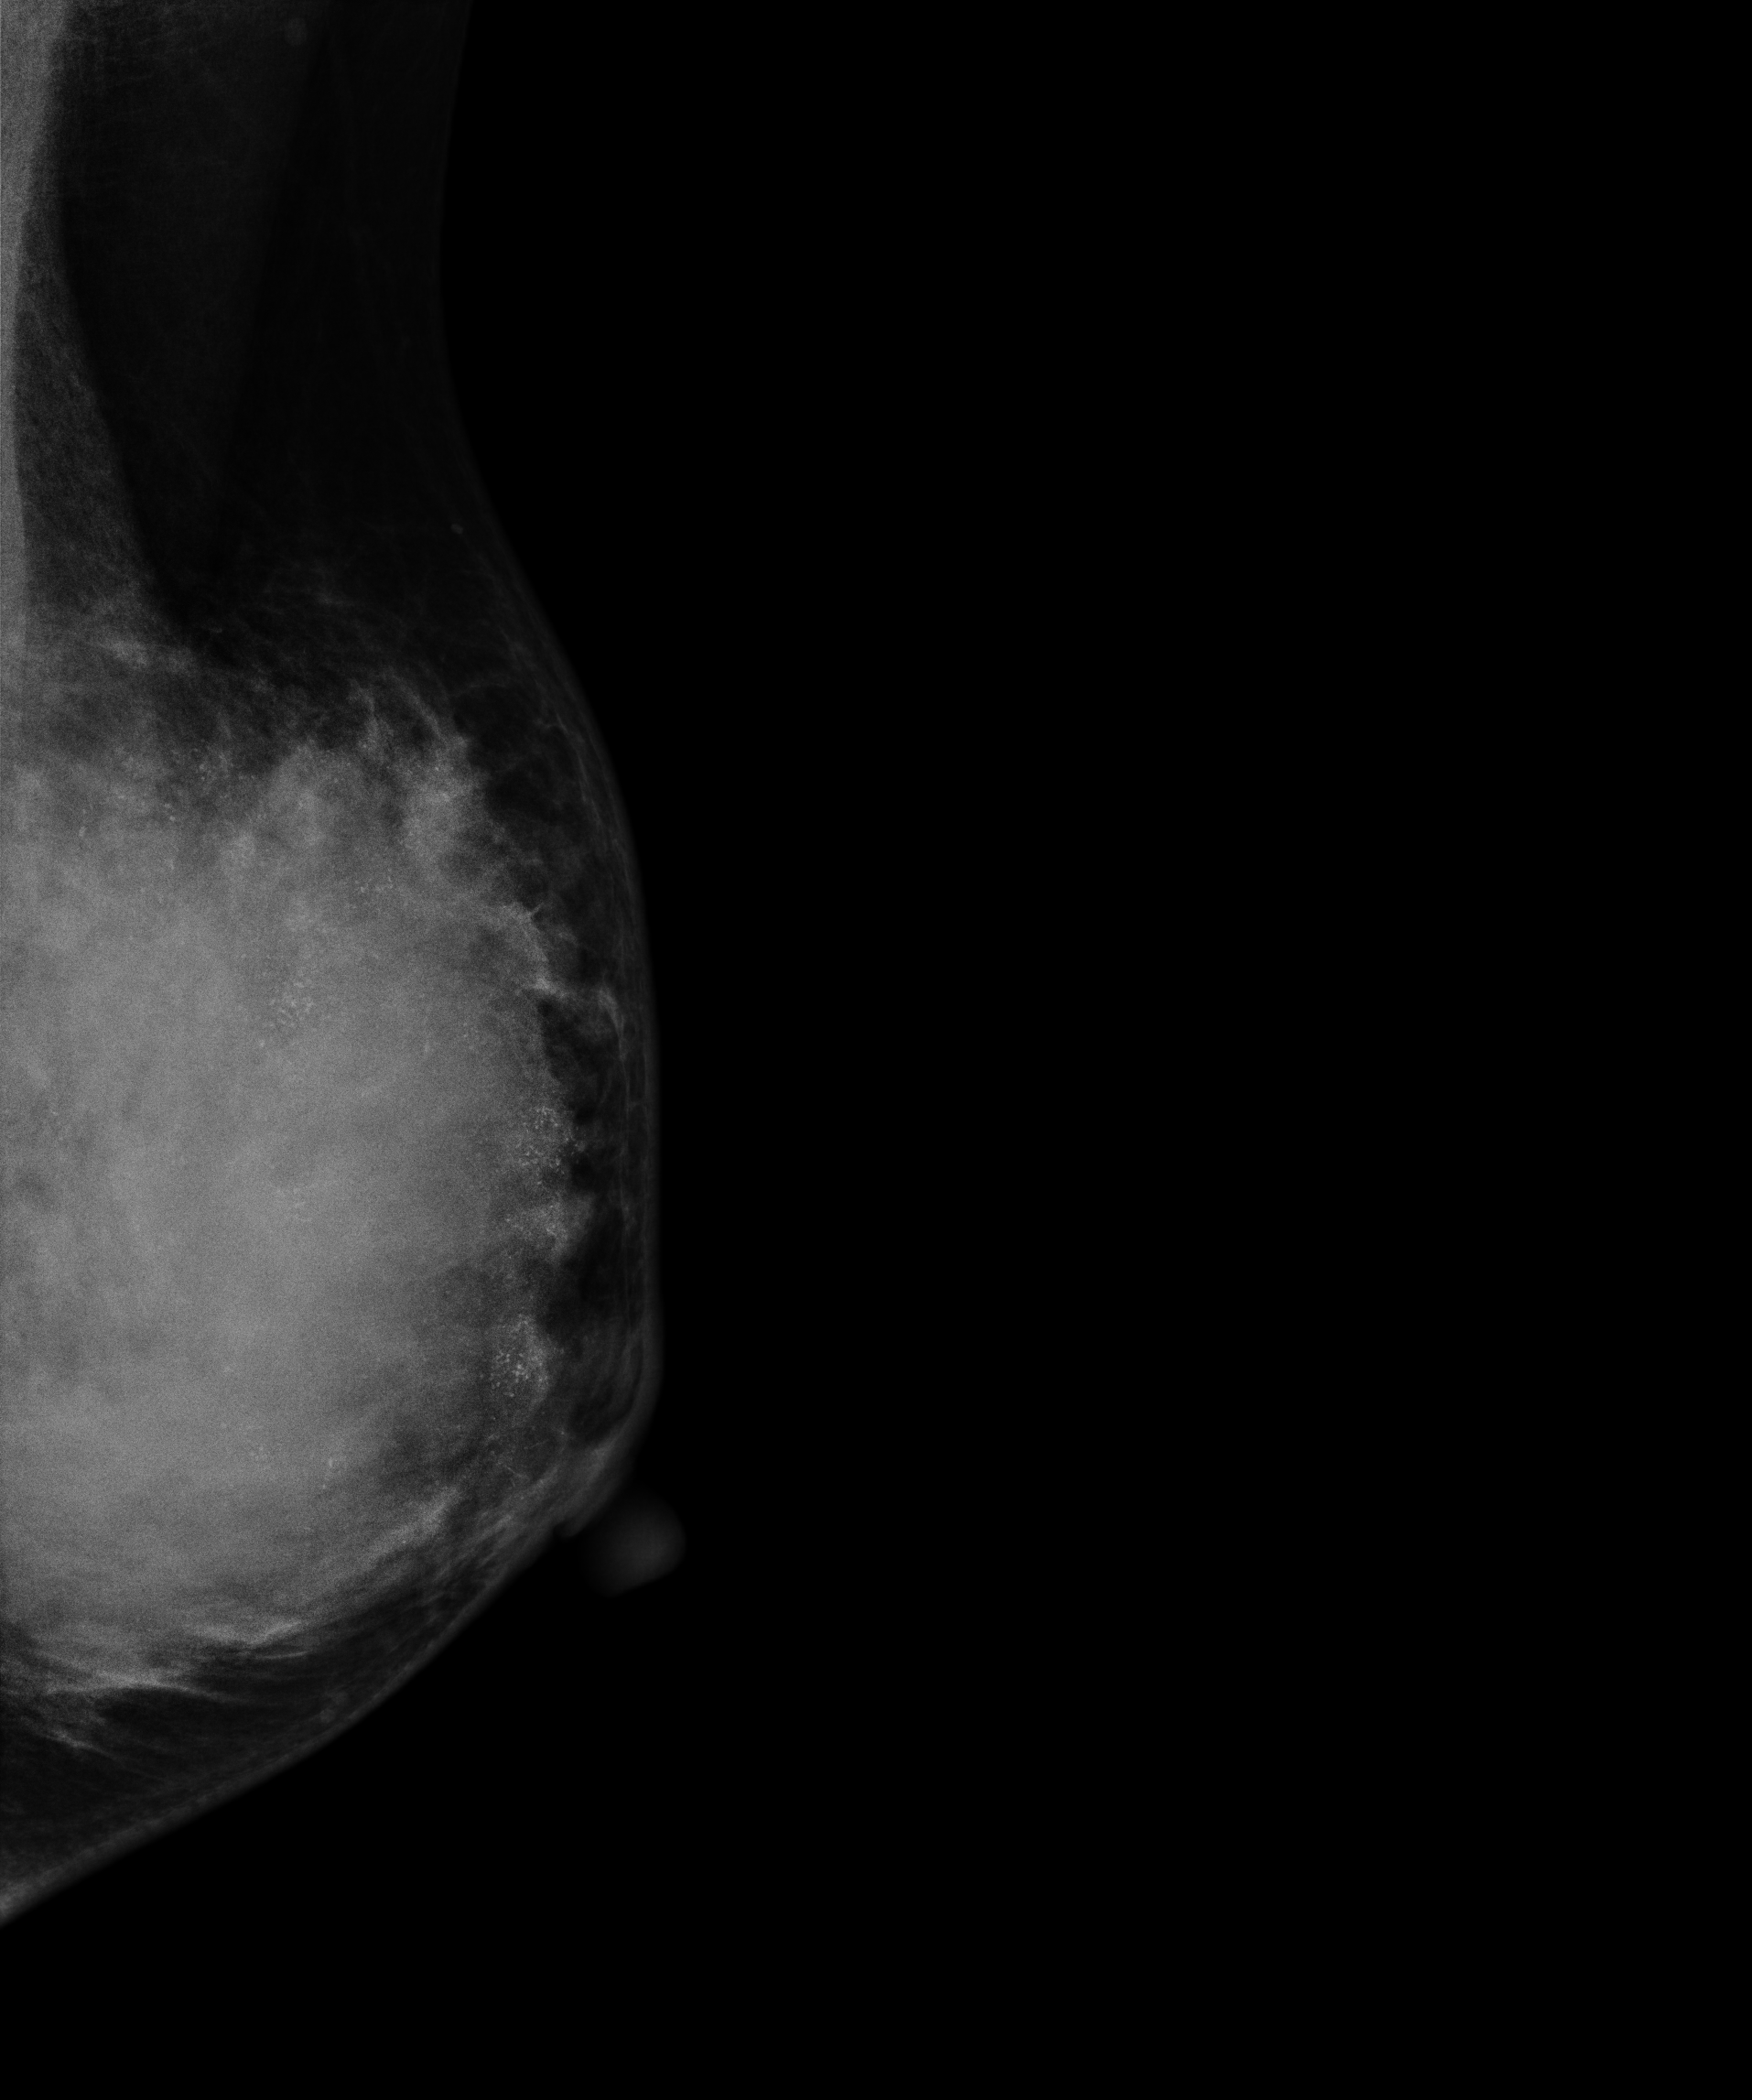
Mammogram — left MLO. Patient age 34.
This breast has a mass and calcifications, biopsy-confirmed malignant. Molecular subtype: luminal B.